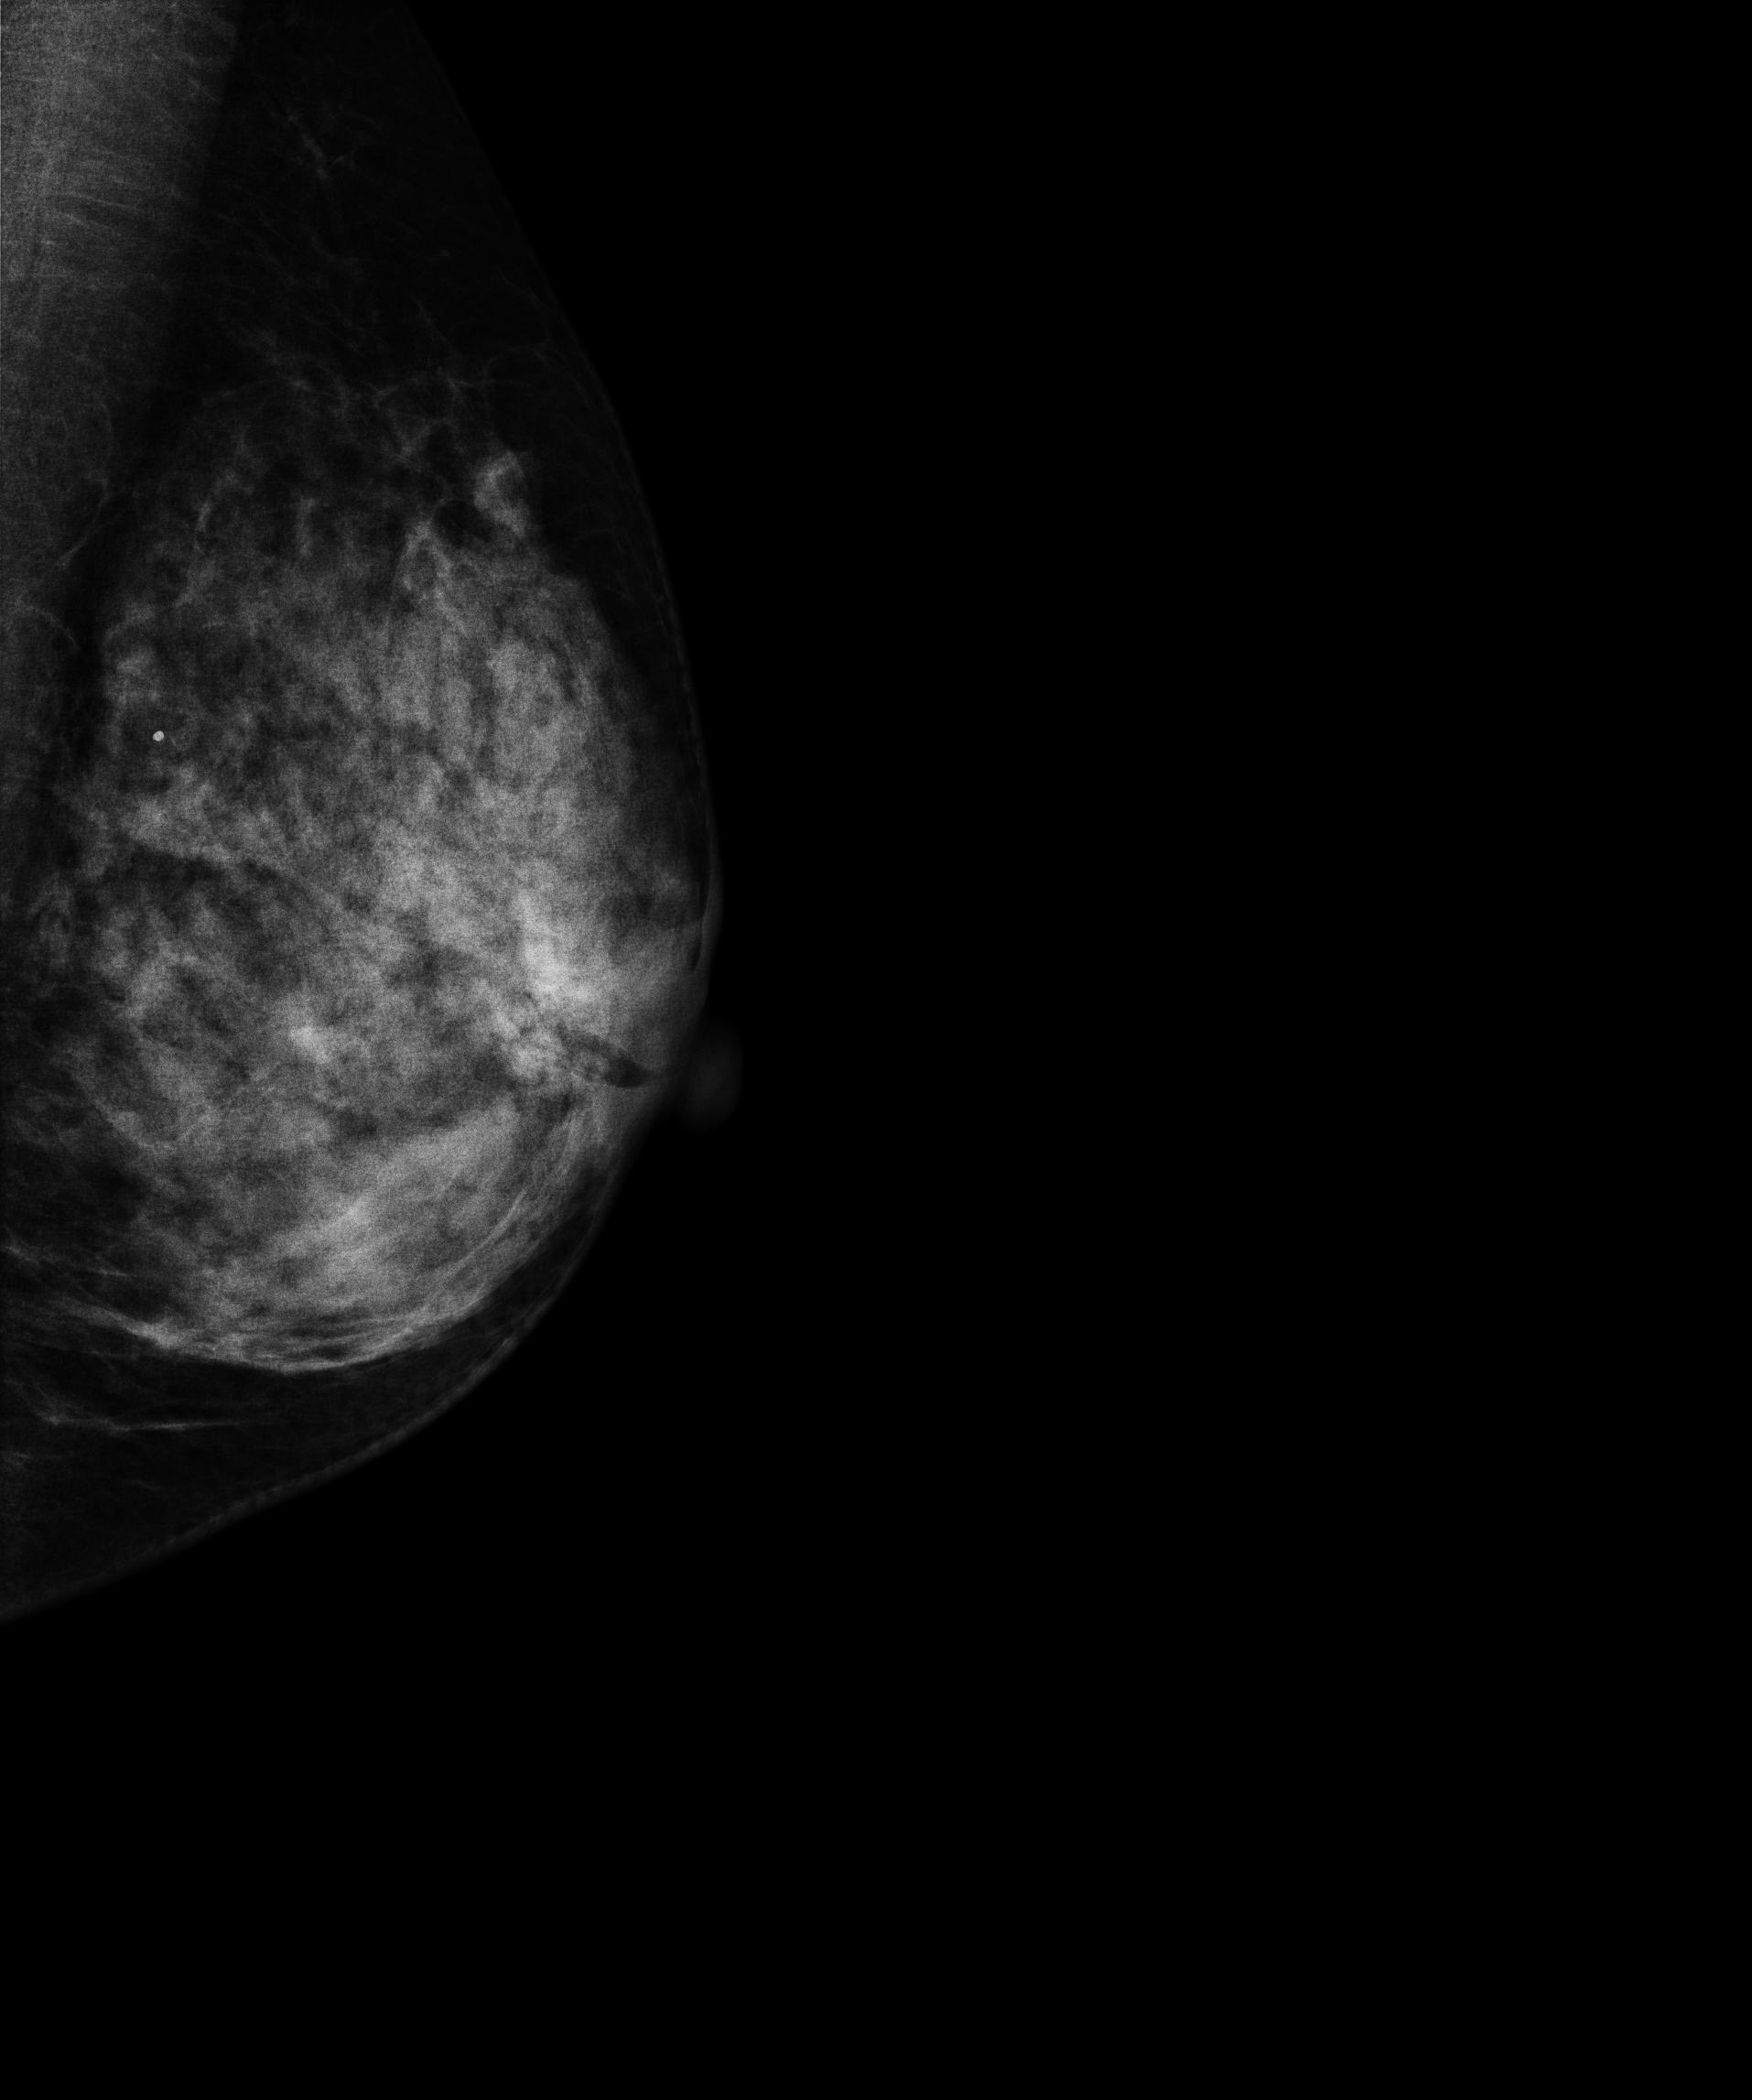
Mammogram — left MLO. 37-year-old patient.
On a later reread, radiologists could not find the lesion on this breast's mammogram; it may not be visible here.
This breast has a mass, biopsy-proven benign.